Mammogram, left breast, cranio-caudal view. 55 y/o patient.
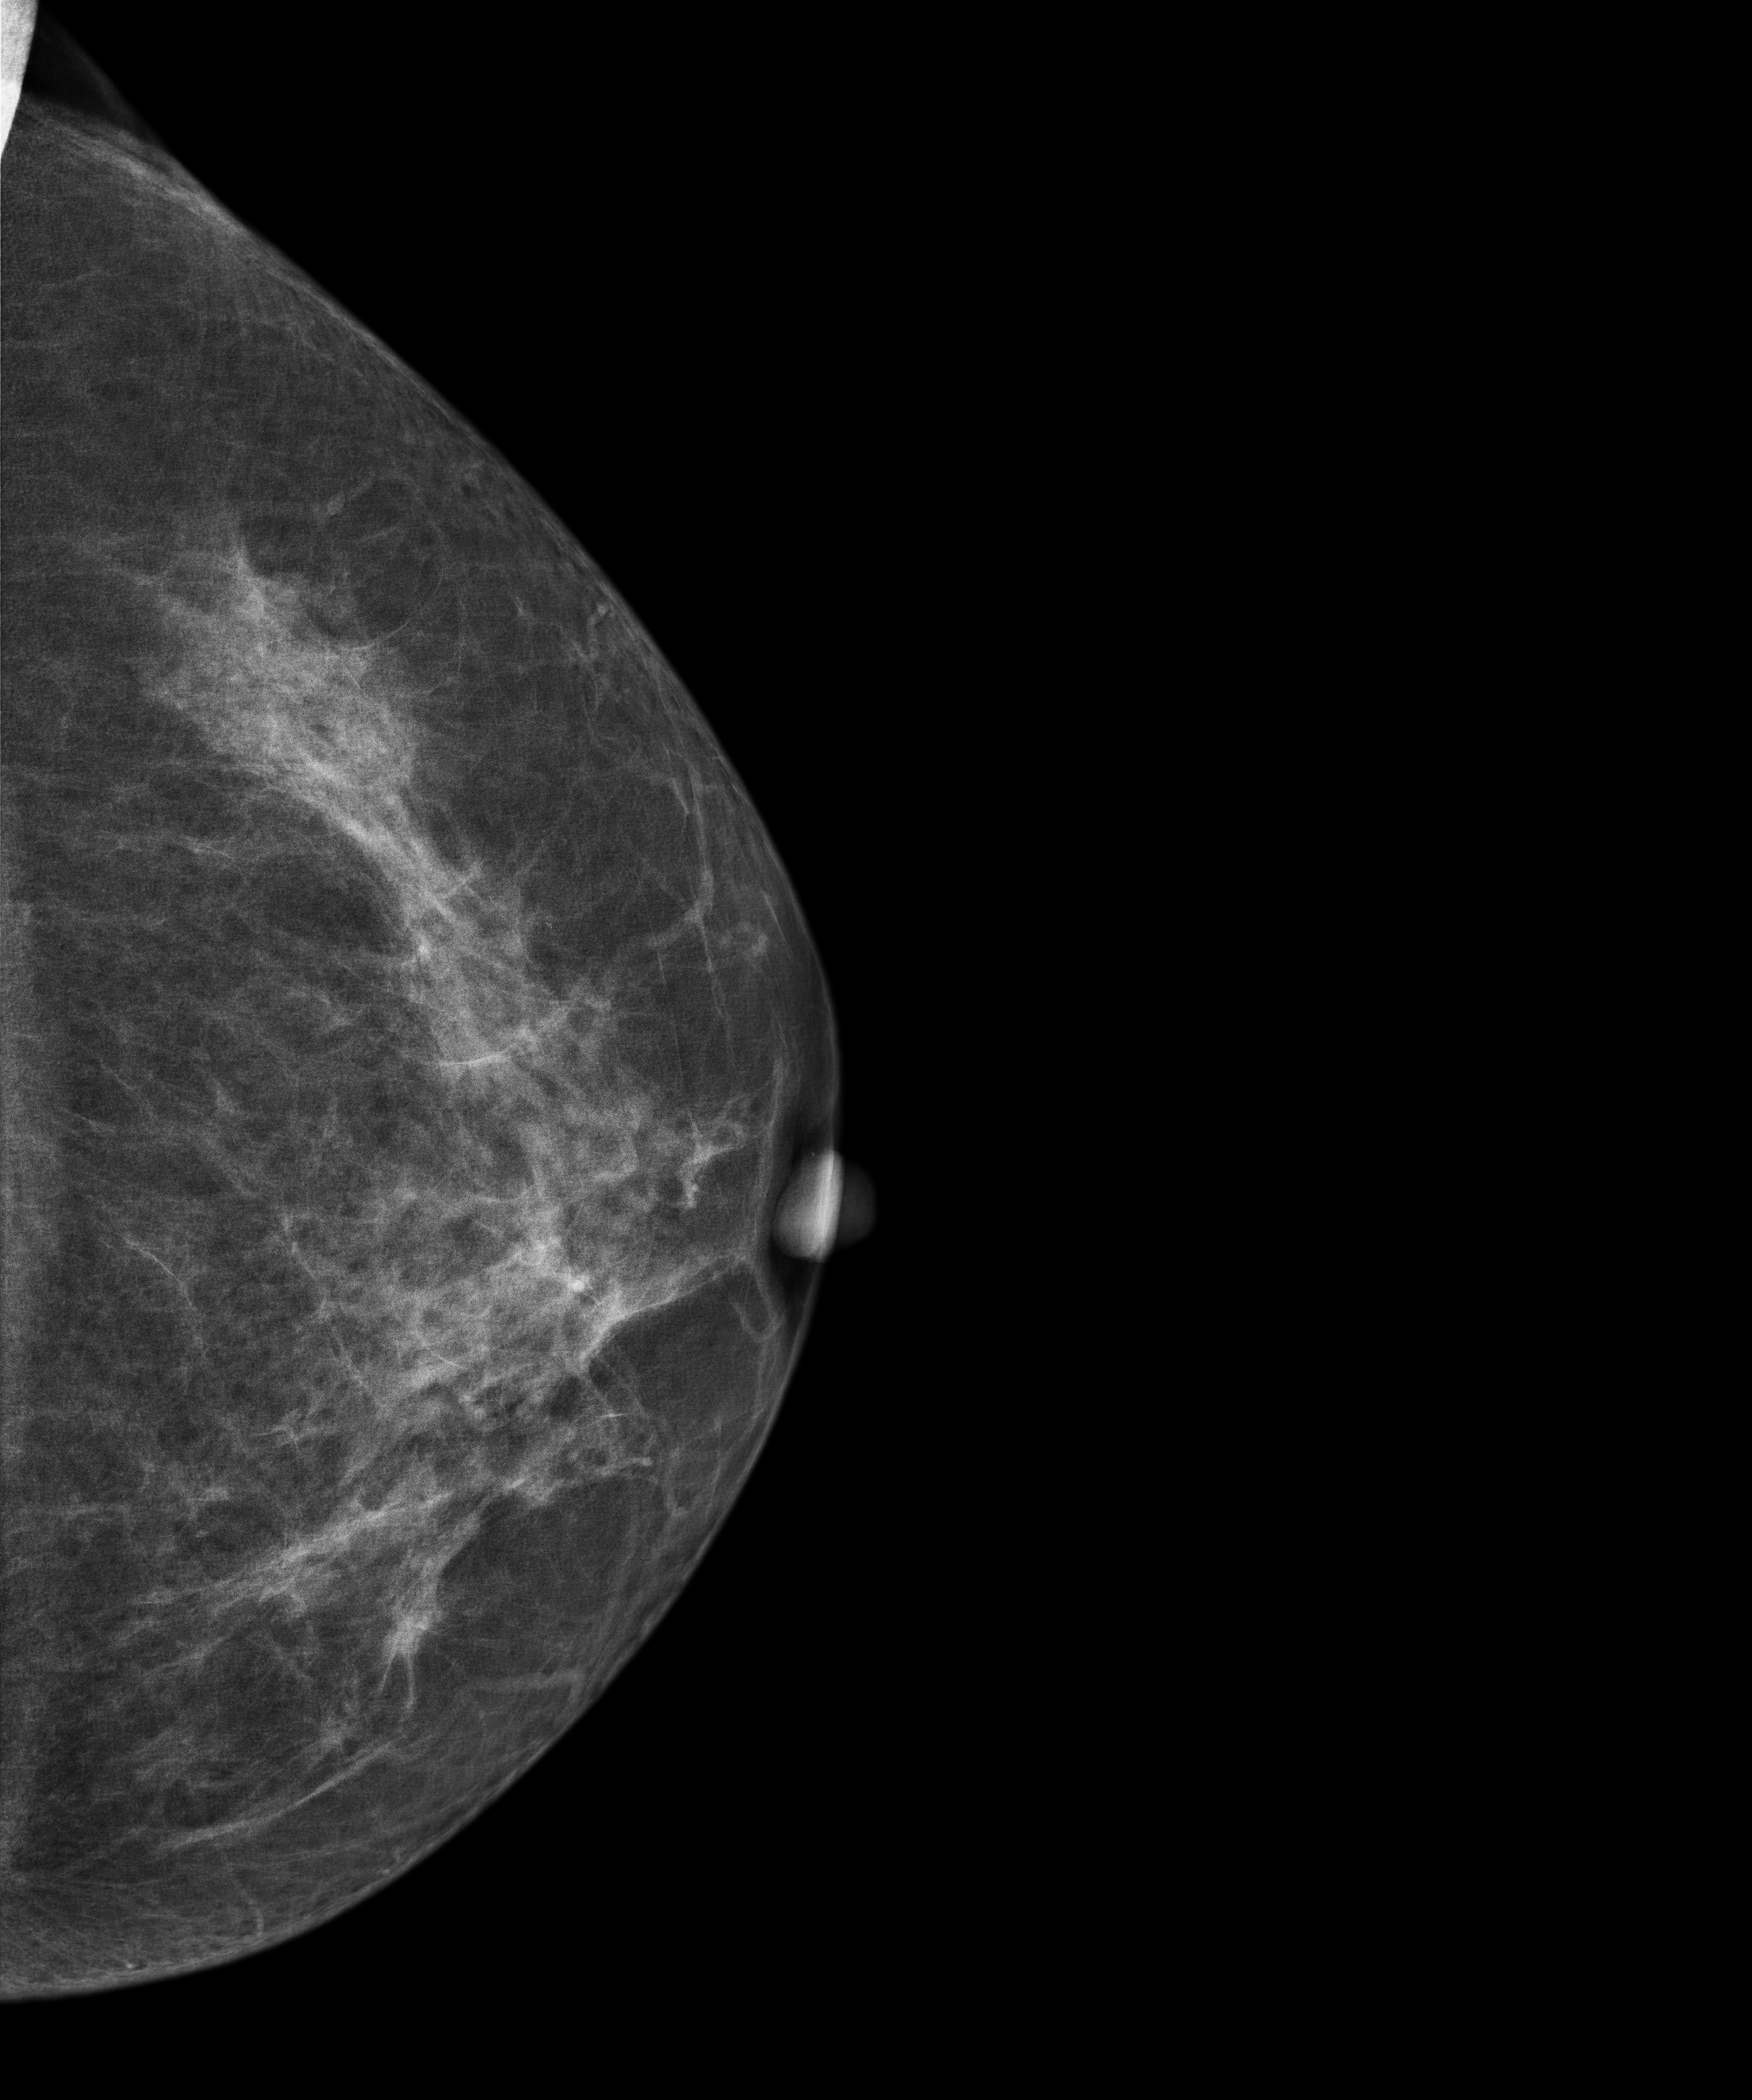
Contralateral breast — no documented abnormality on this side.